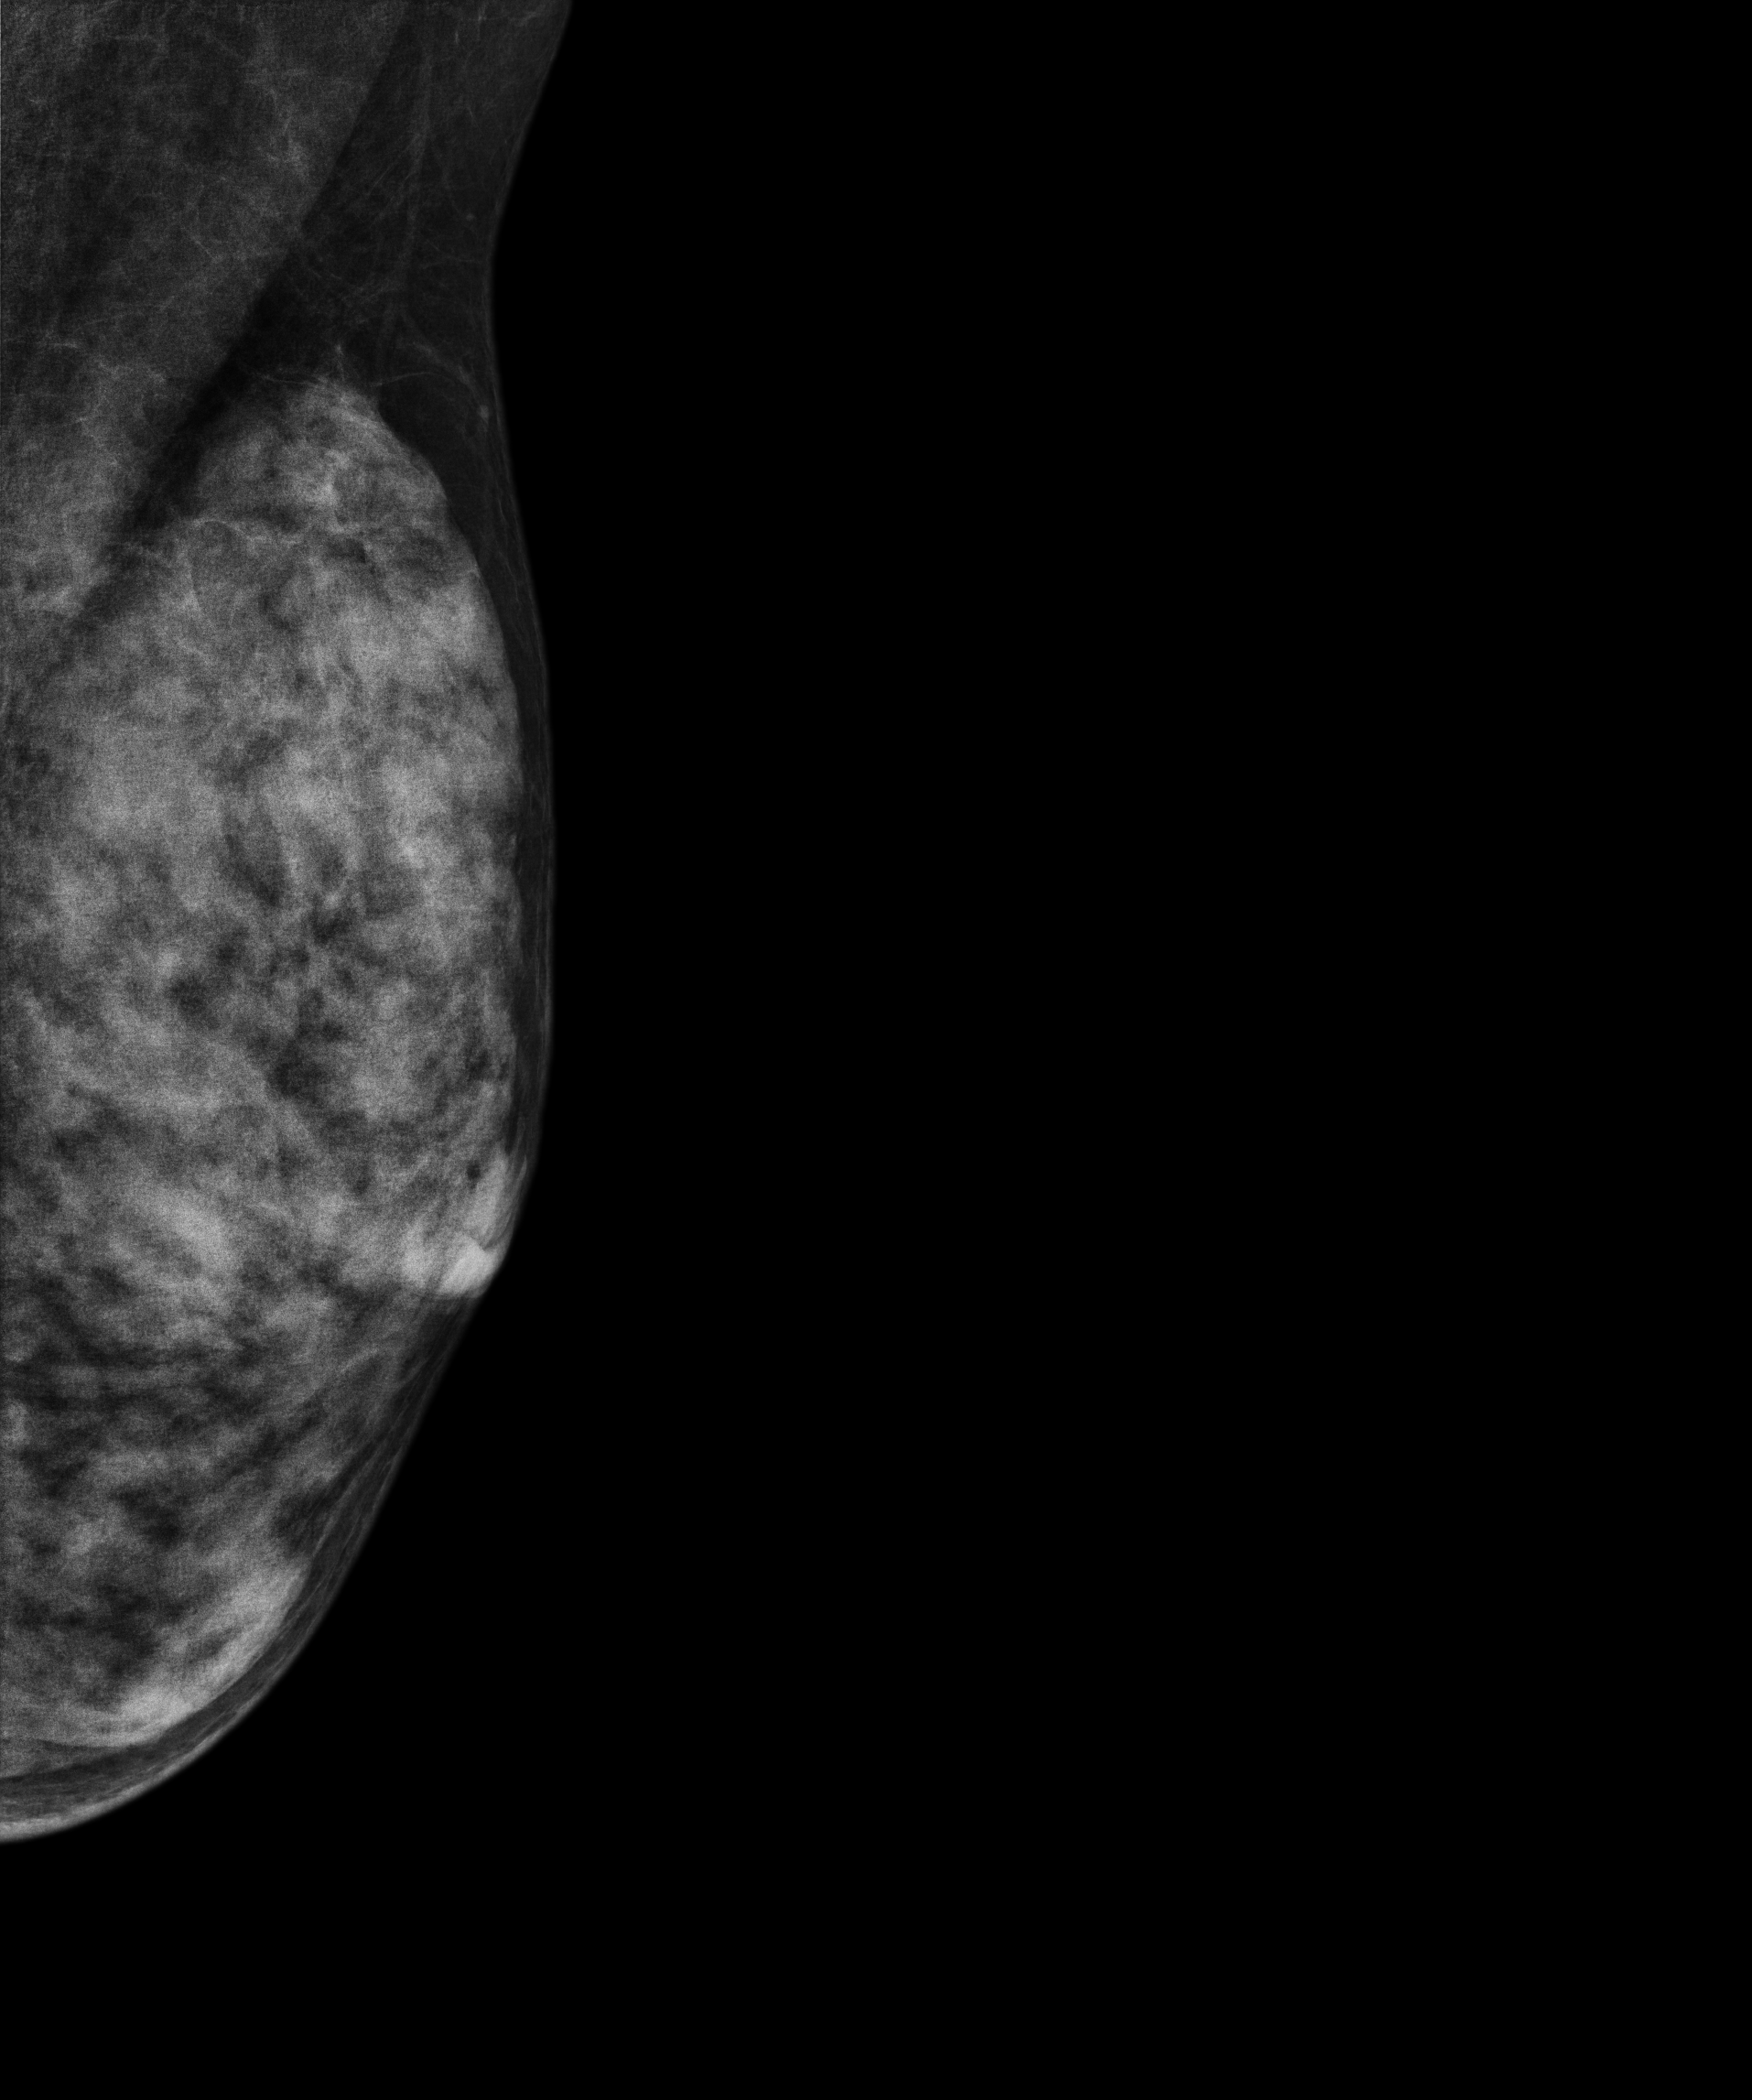
Mammogram — left medio-lateral oblique. 54-year-old patient.
This breast has calcifications, histologically confirmed malignant. Molecular subtype: HER2-enriched.